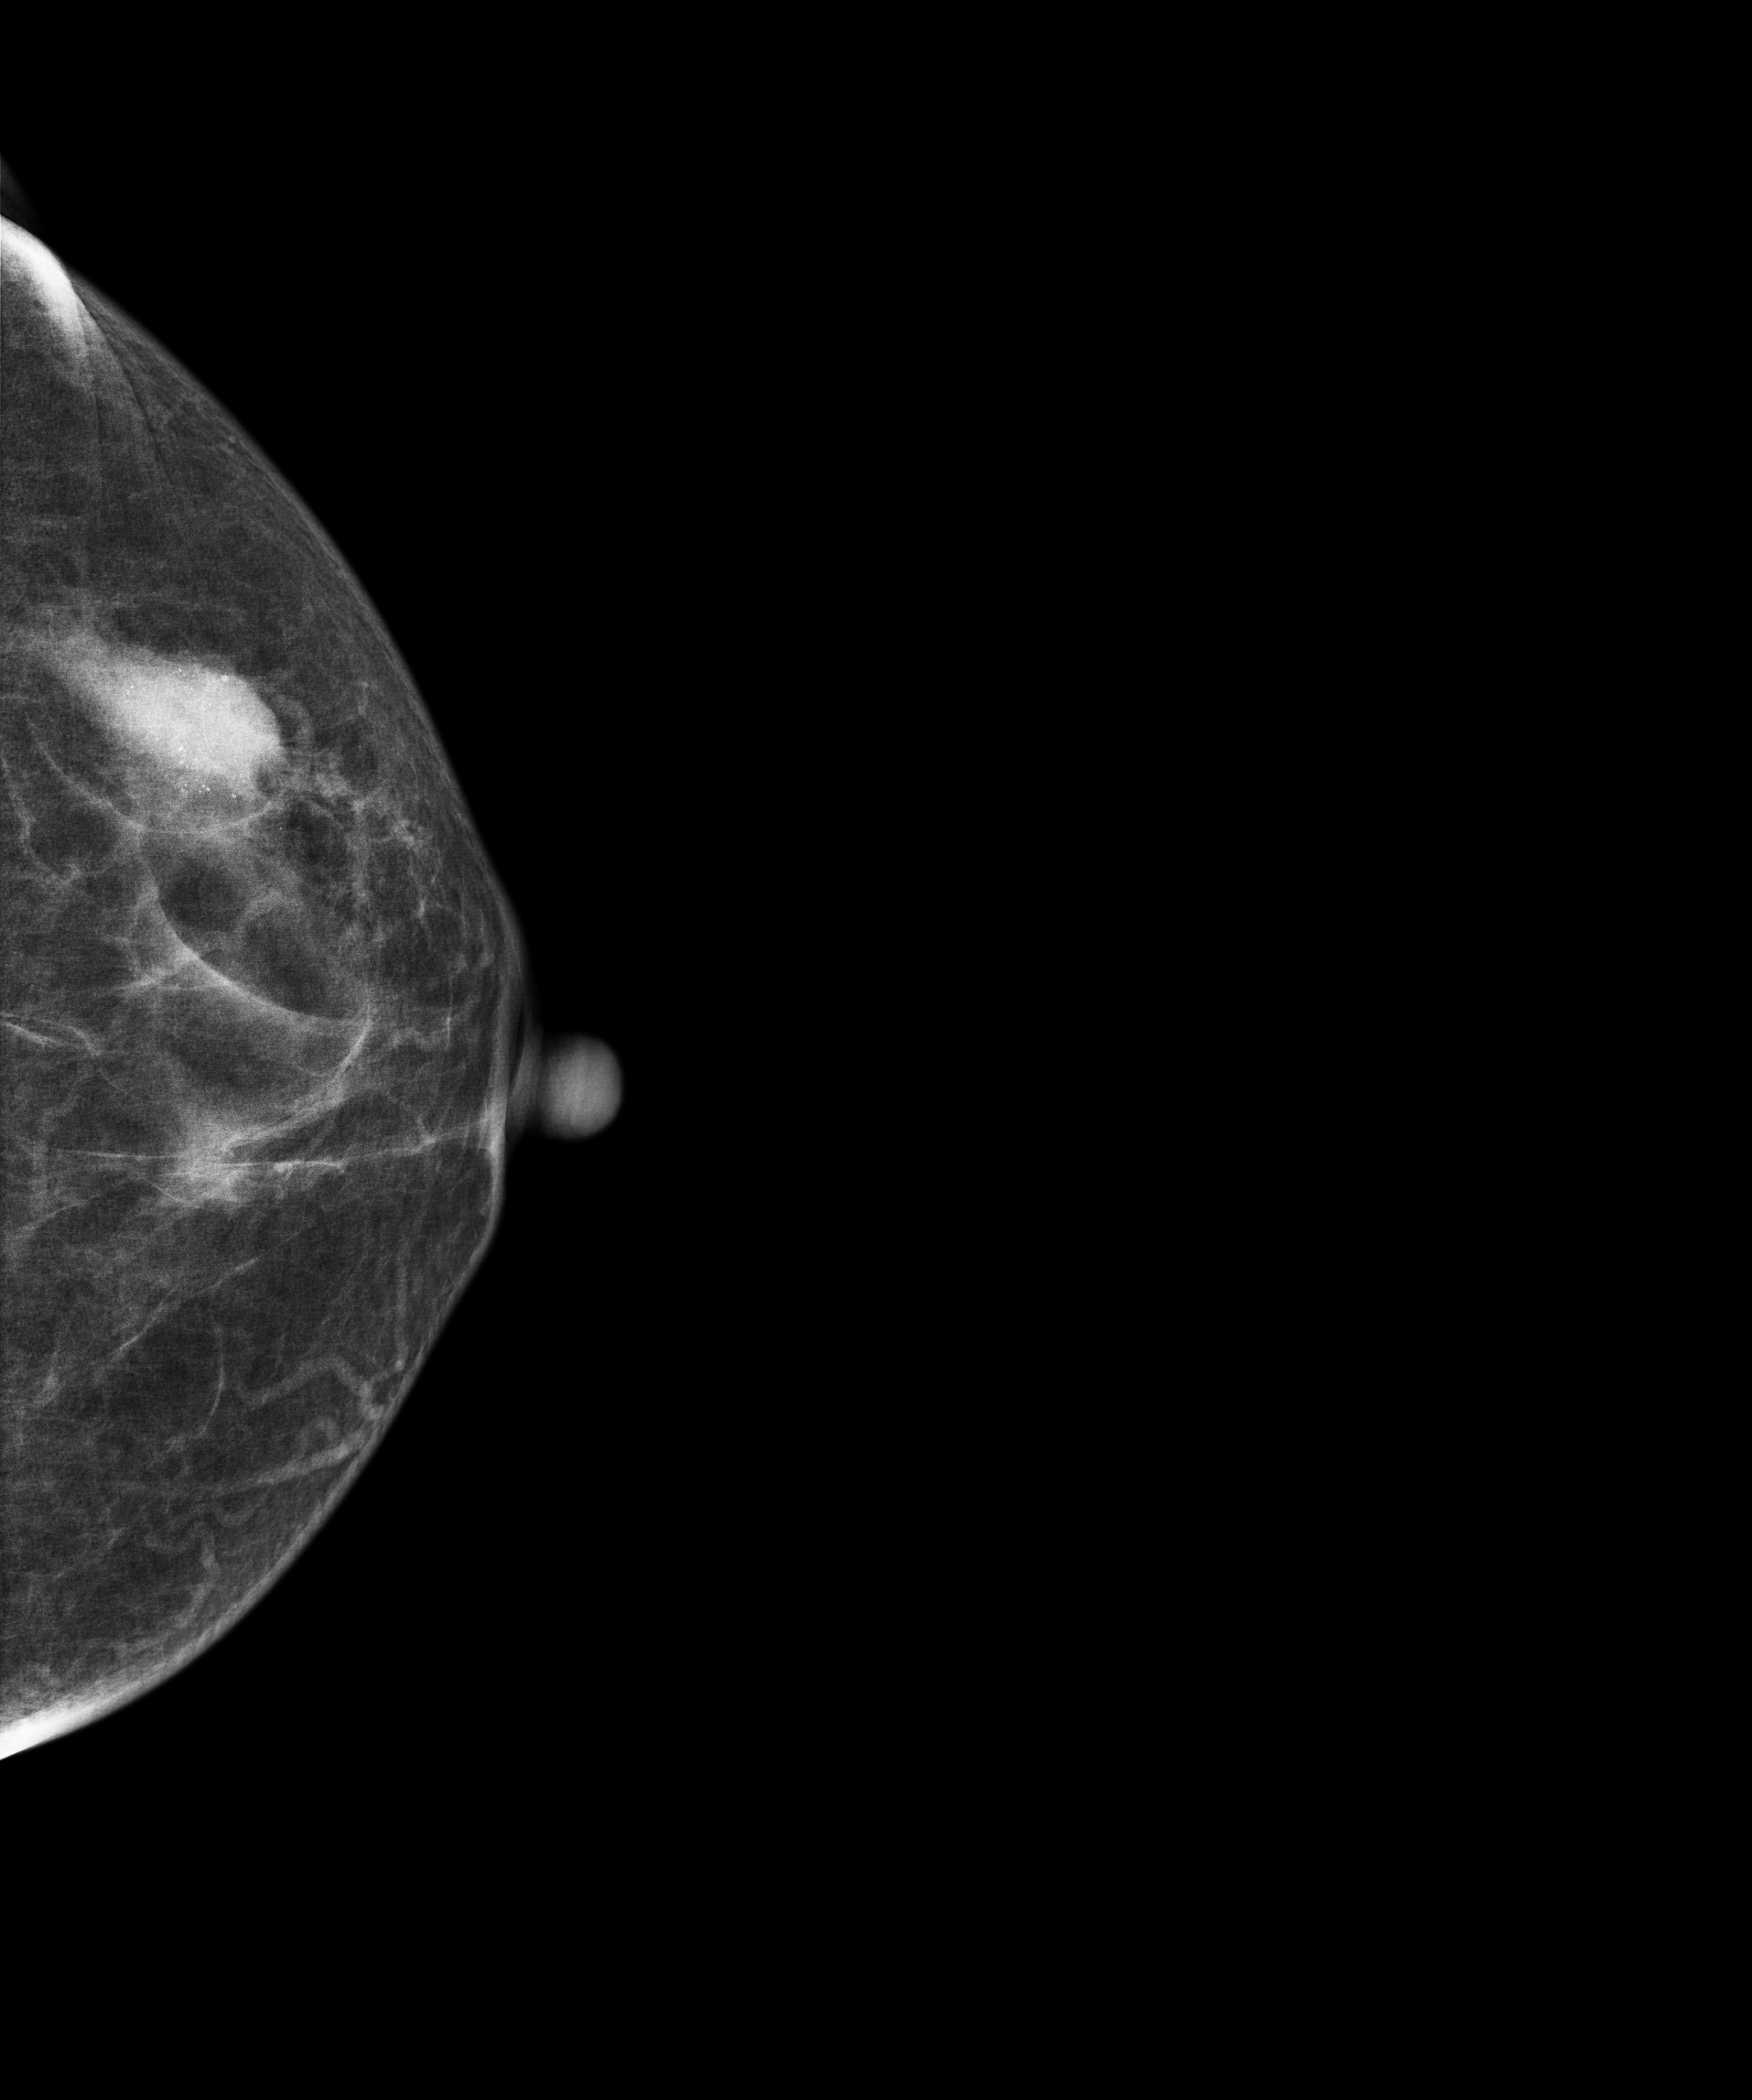
Mammogram, left breast, cranio-caudal view. 58 y/o patient.
This breast has a mass and calcifications, biopsy-confirmed malignant.